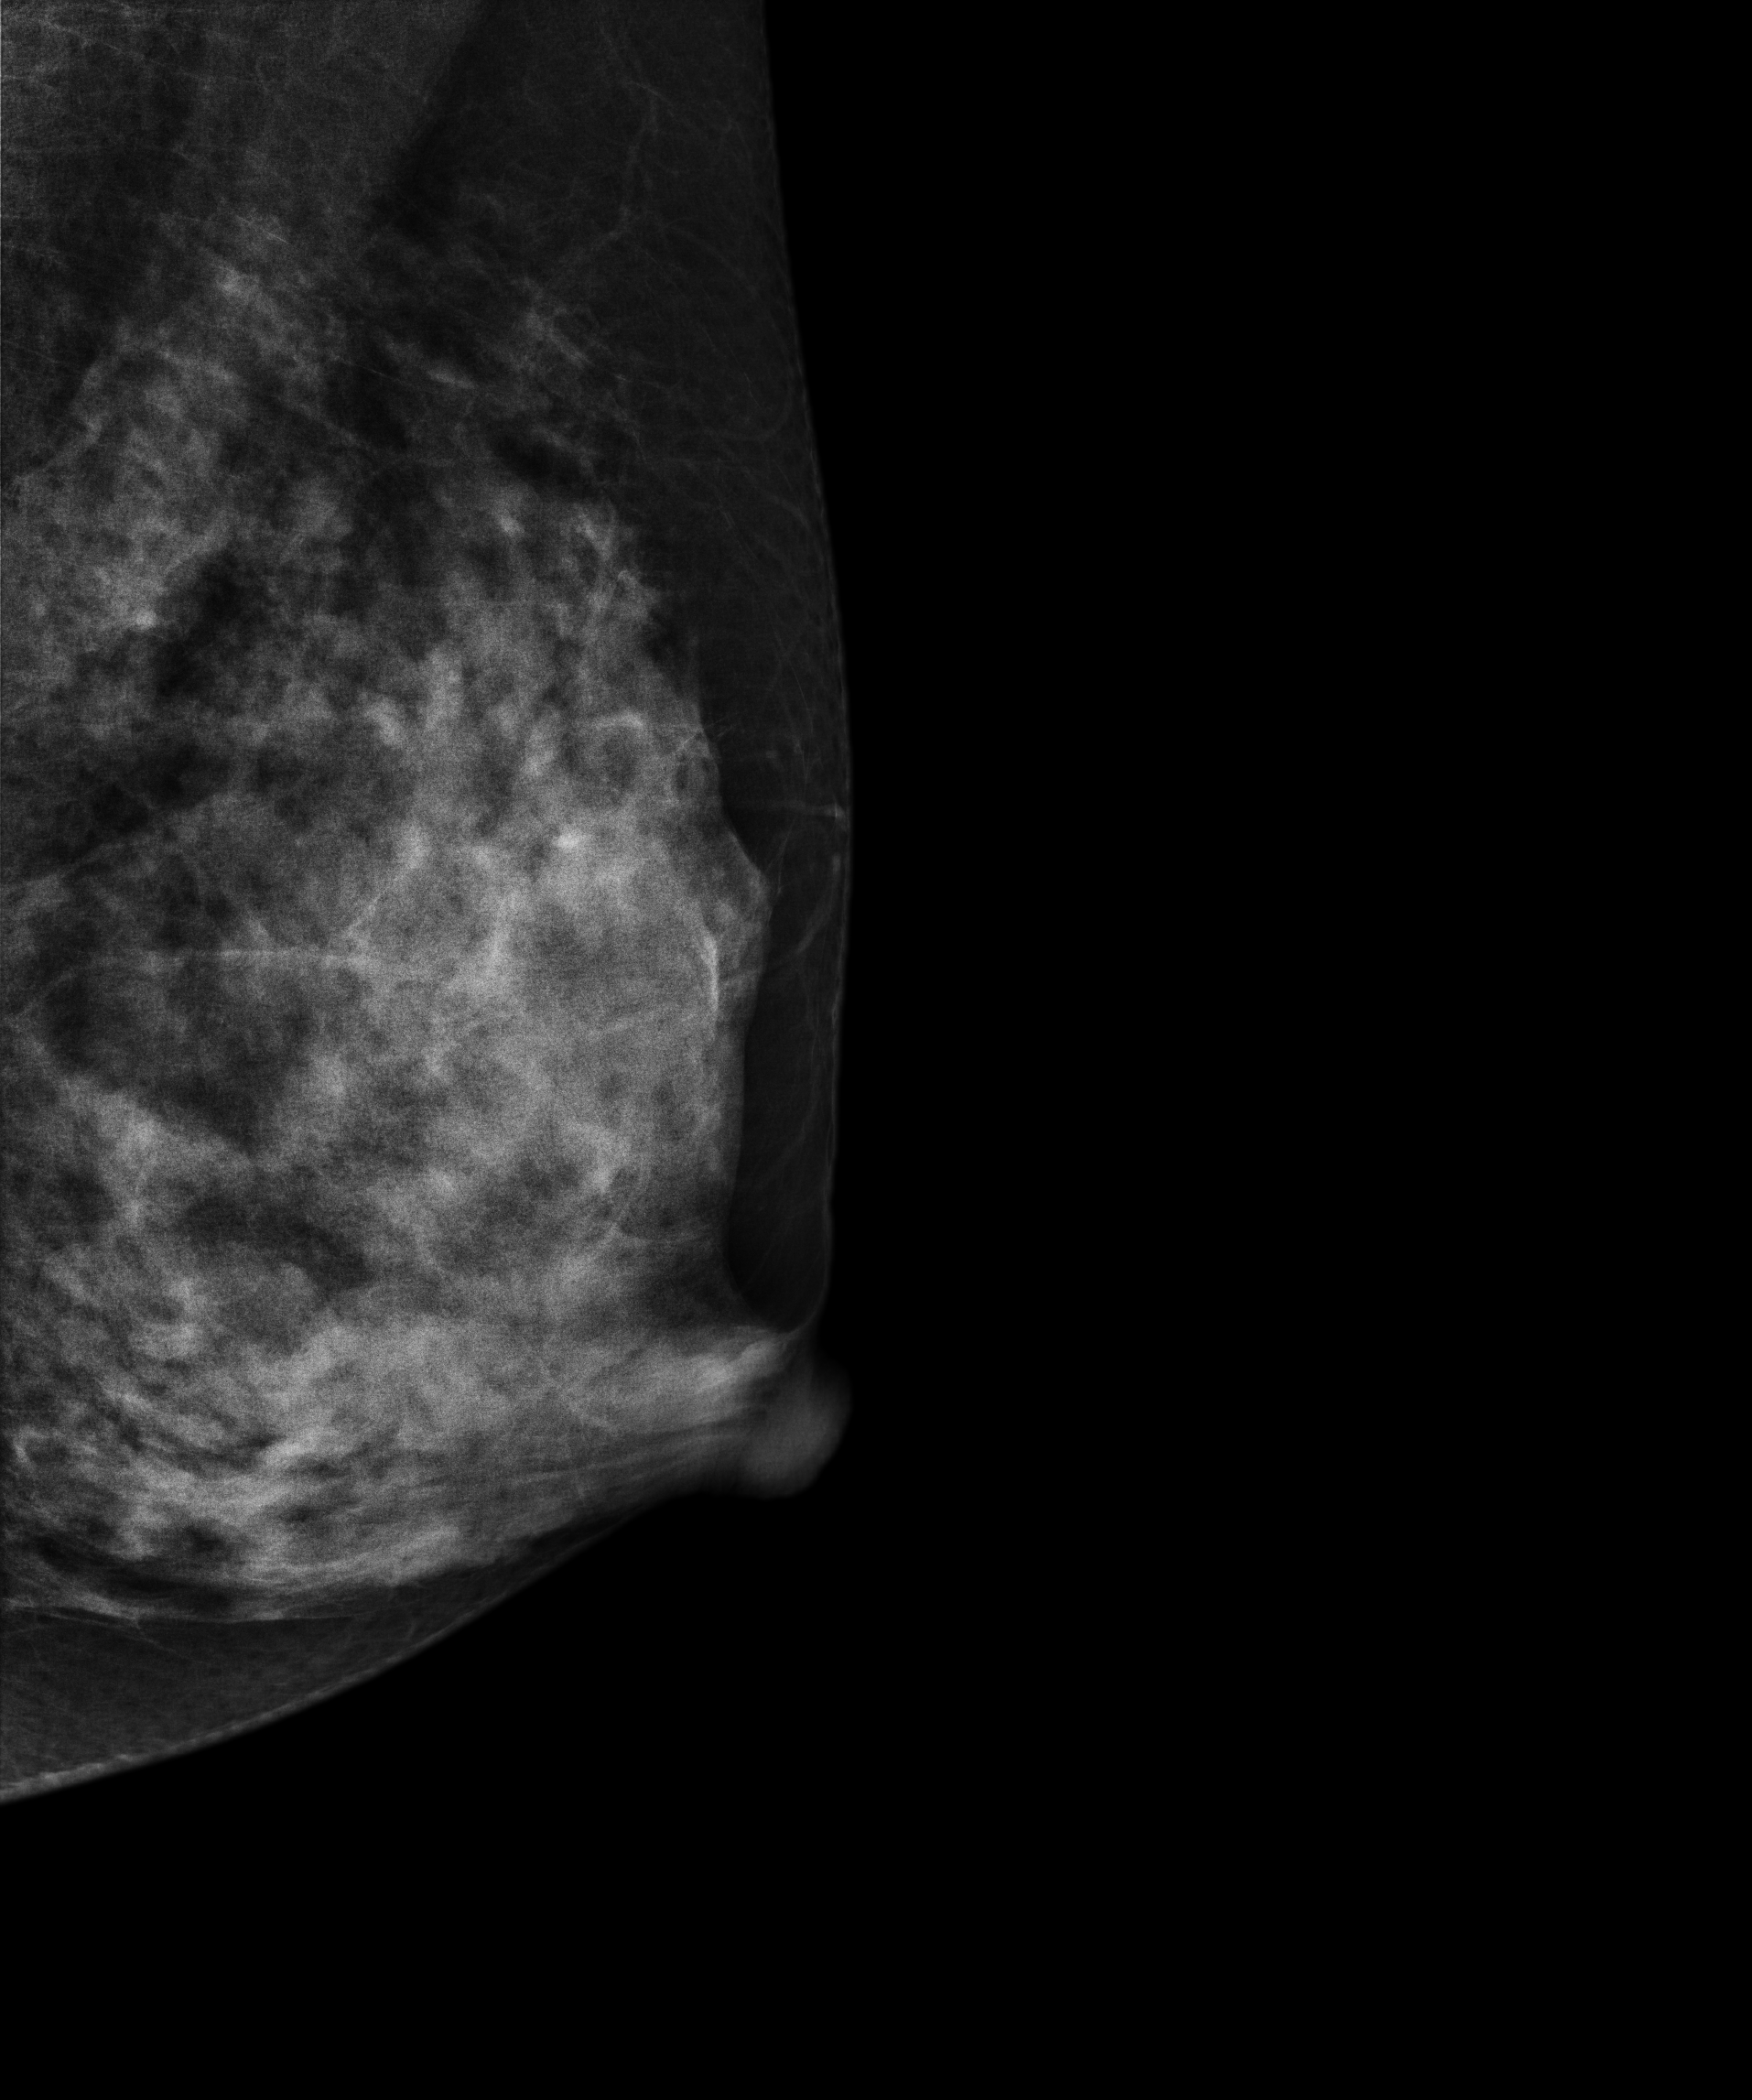
Medio-lateral oblique mammogram of the left breast. 27 y/o patient.
Contralateral breast — no documented abnormality on this side.